Mammogram, right breast, cranio-caudal view. 42 y/o patient.
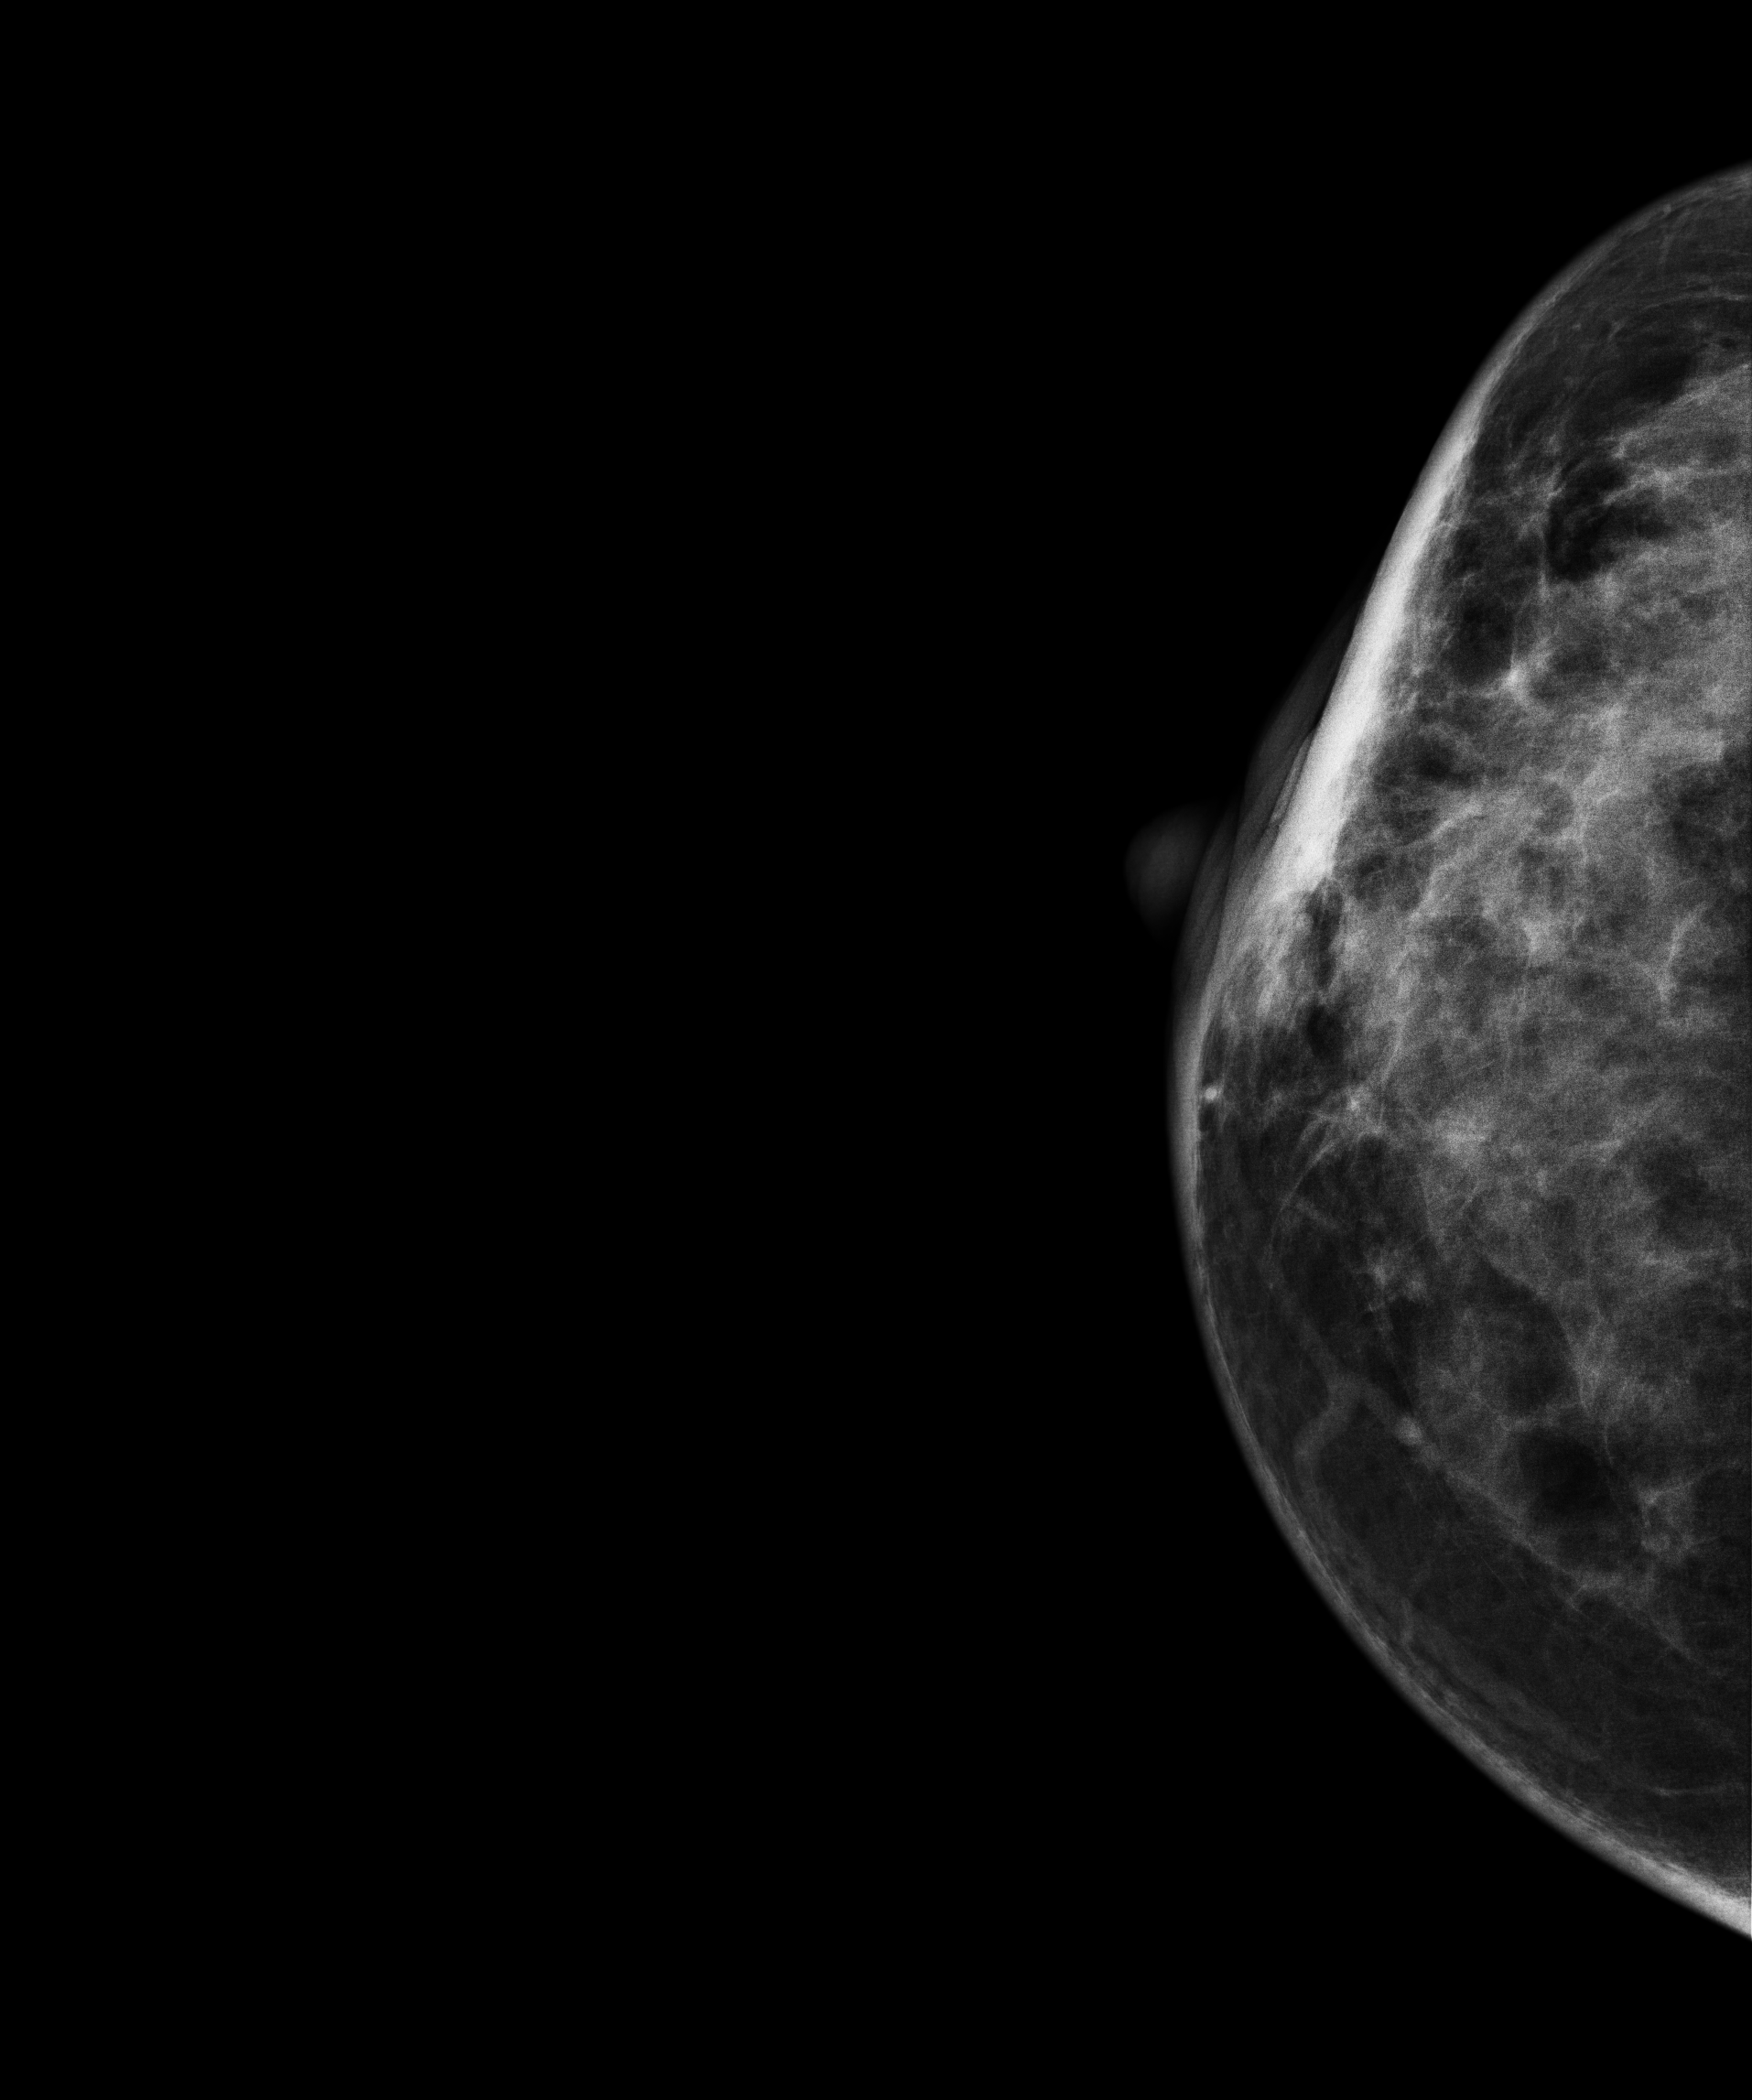
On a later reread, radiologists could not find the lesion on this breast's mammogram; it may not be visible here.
This breast has a mass, biopsy-confirmed malignant. Molecular subtype: luminal B.